Mammogram — left CC. Patient age 29.
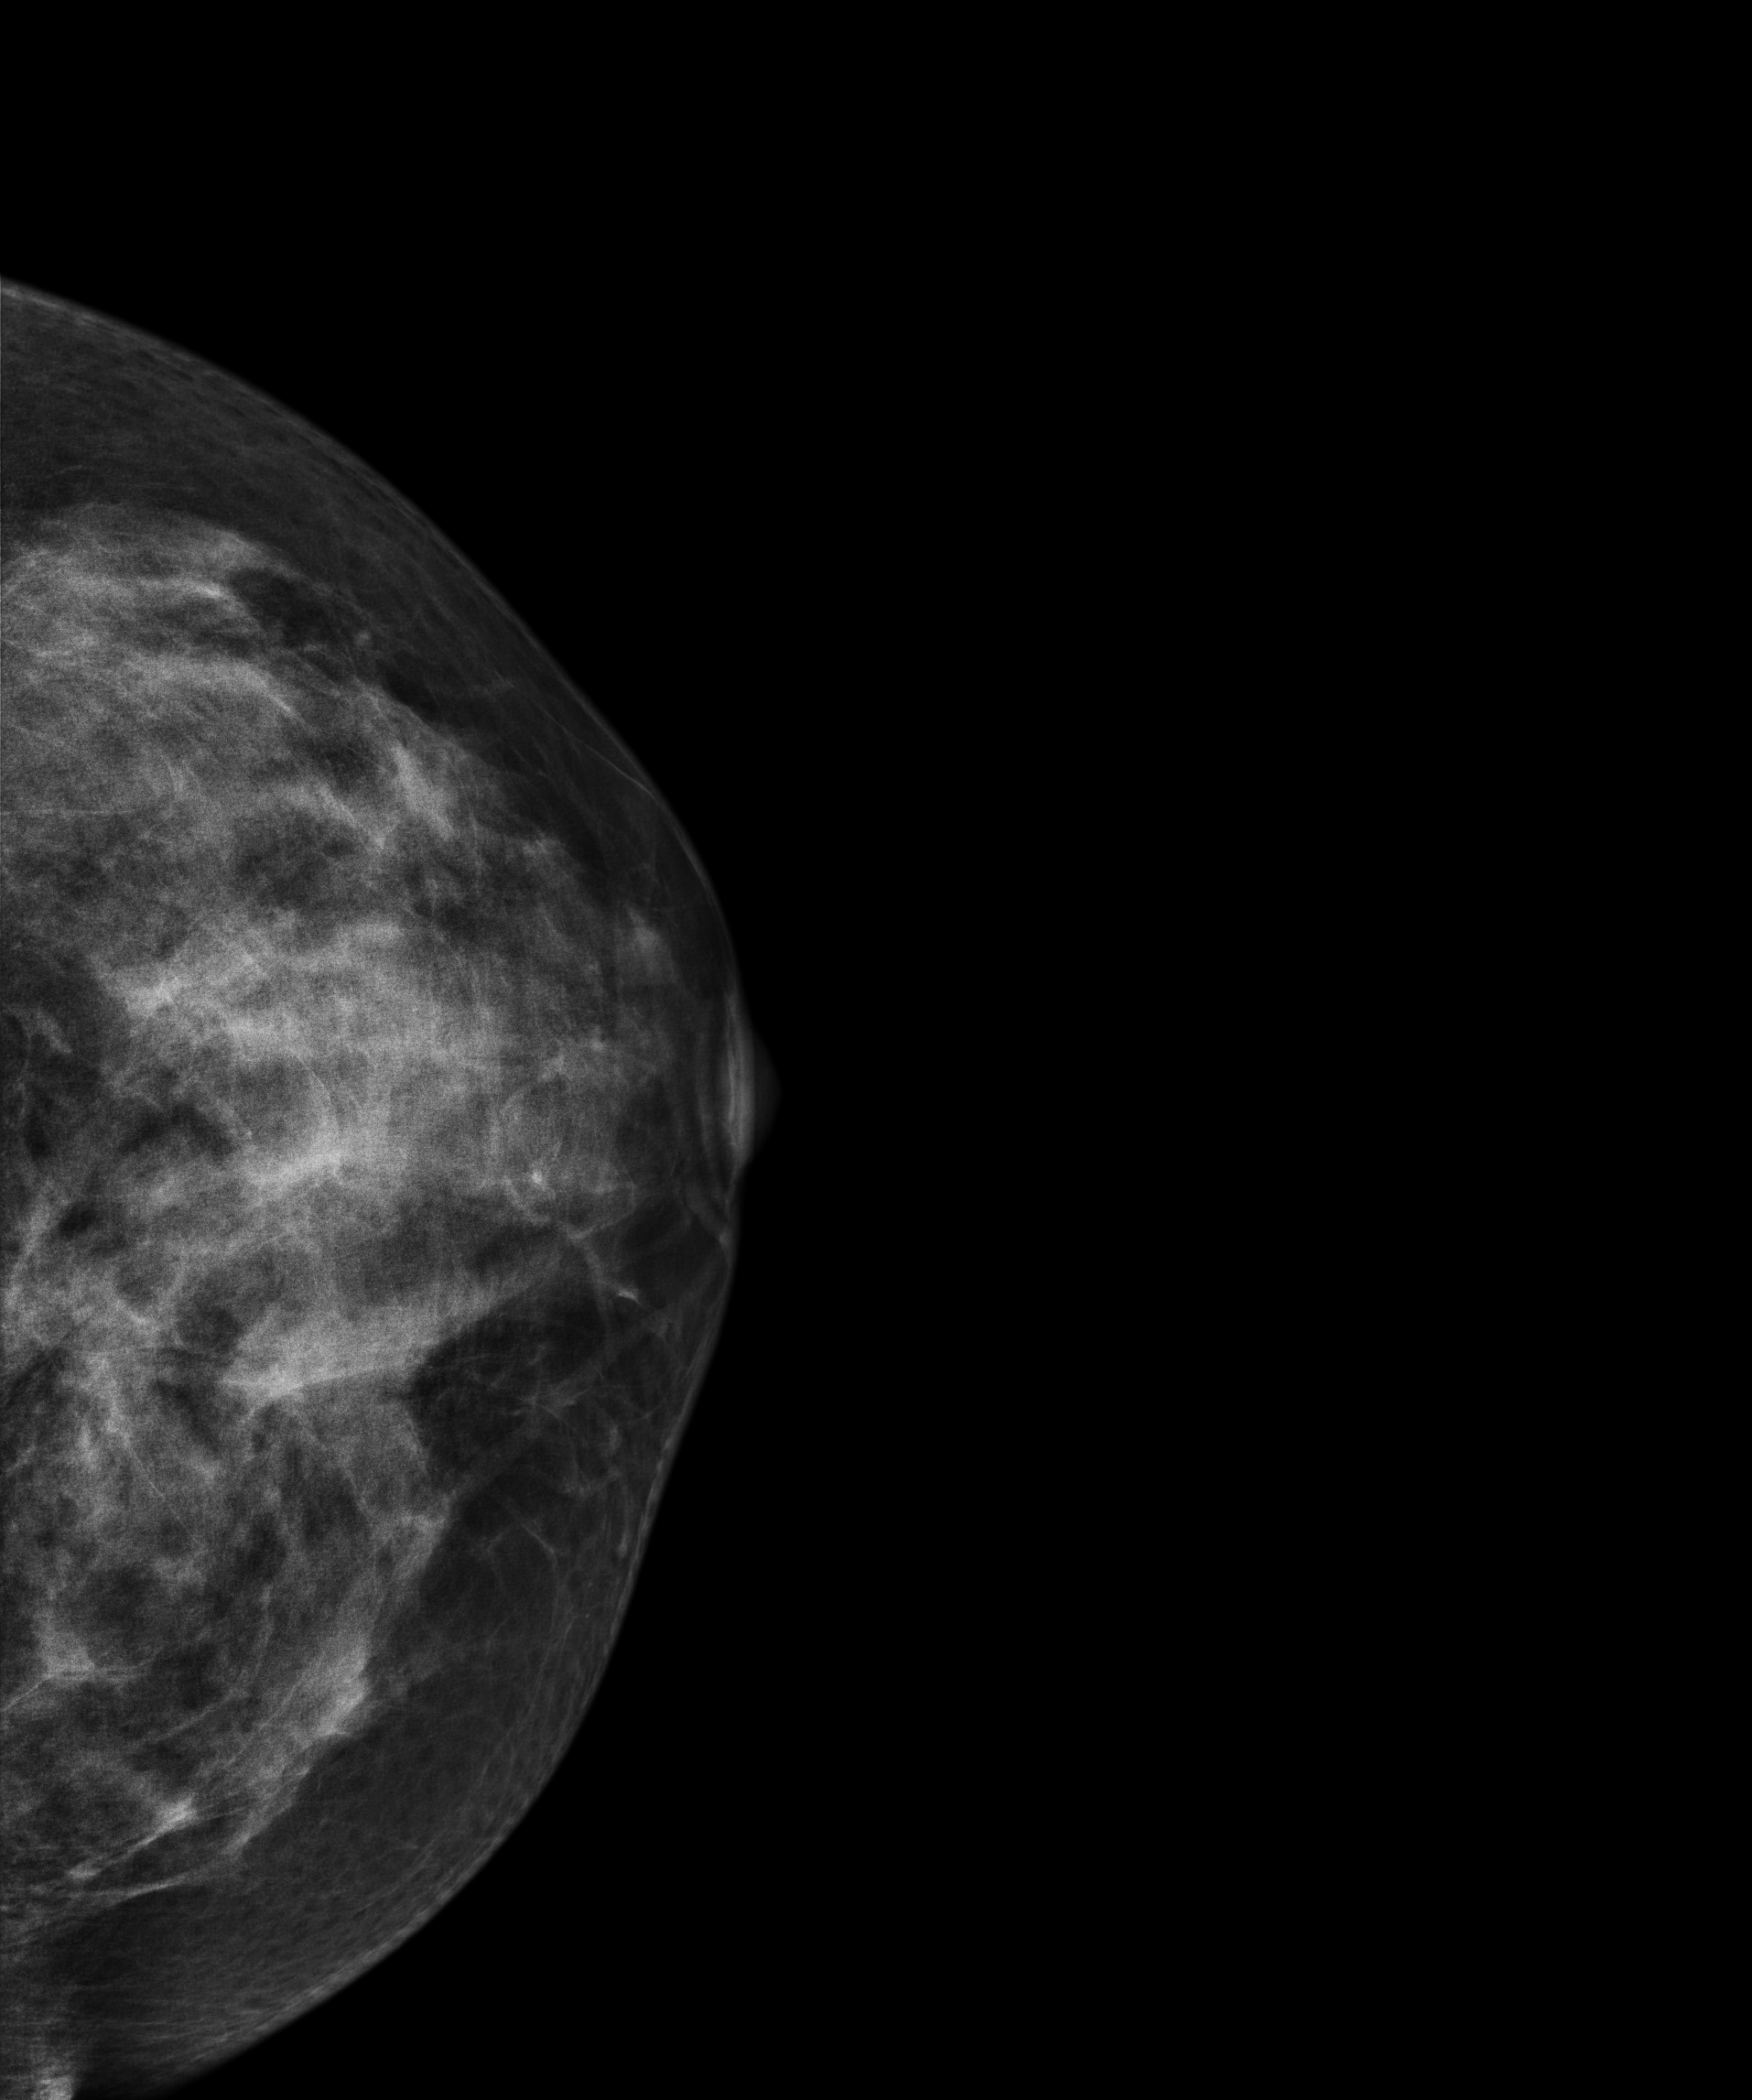
This breast has a mass, biopsy-proven malignant. Molecular subtype: triple-negative.